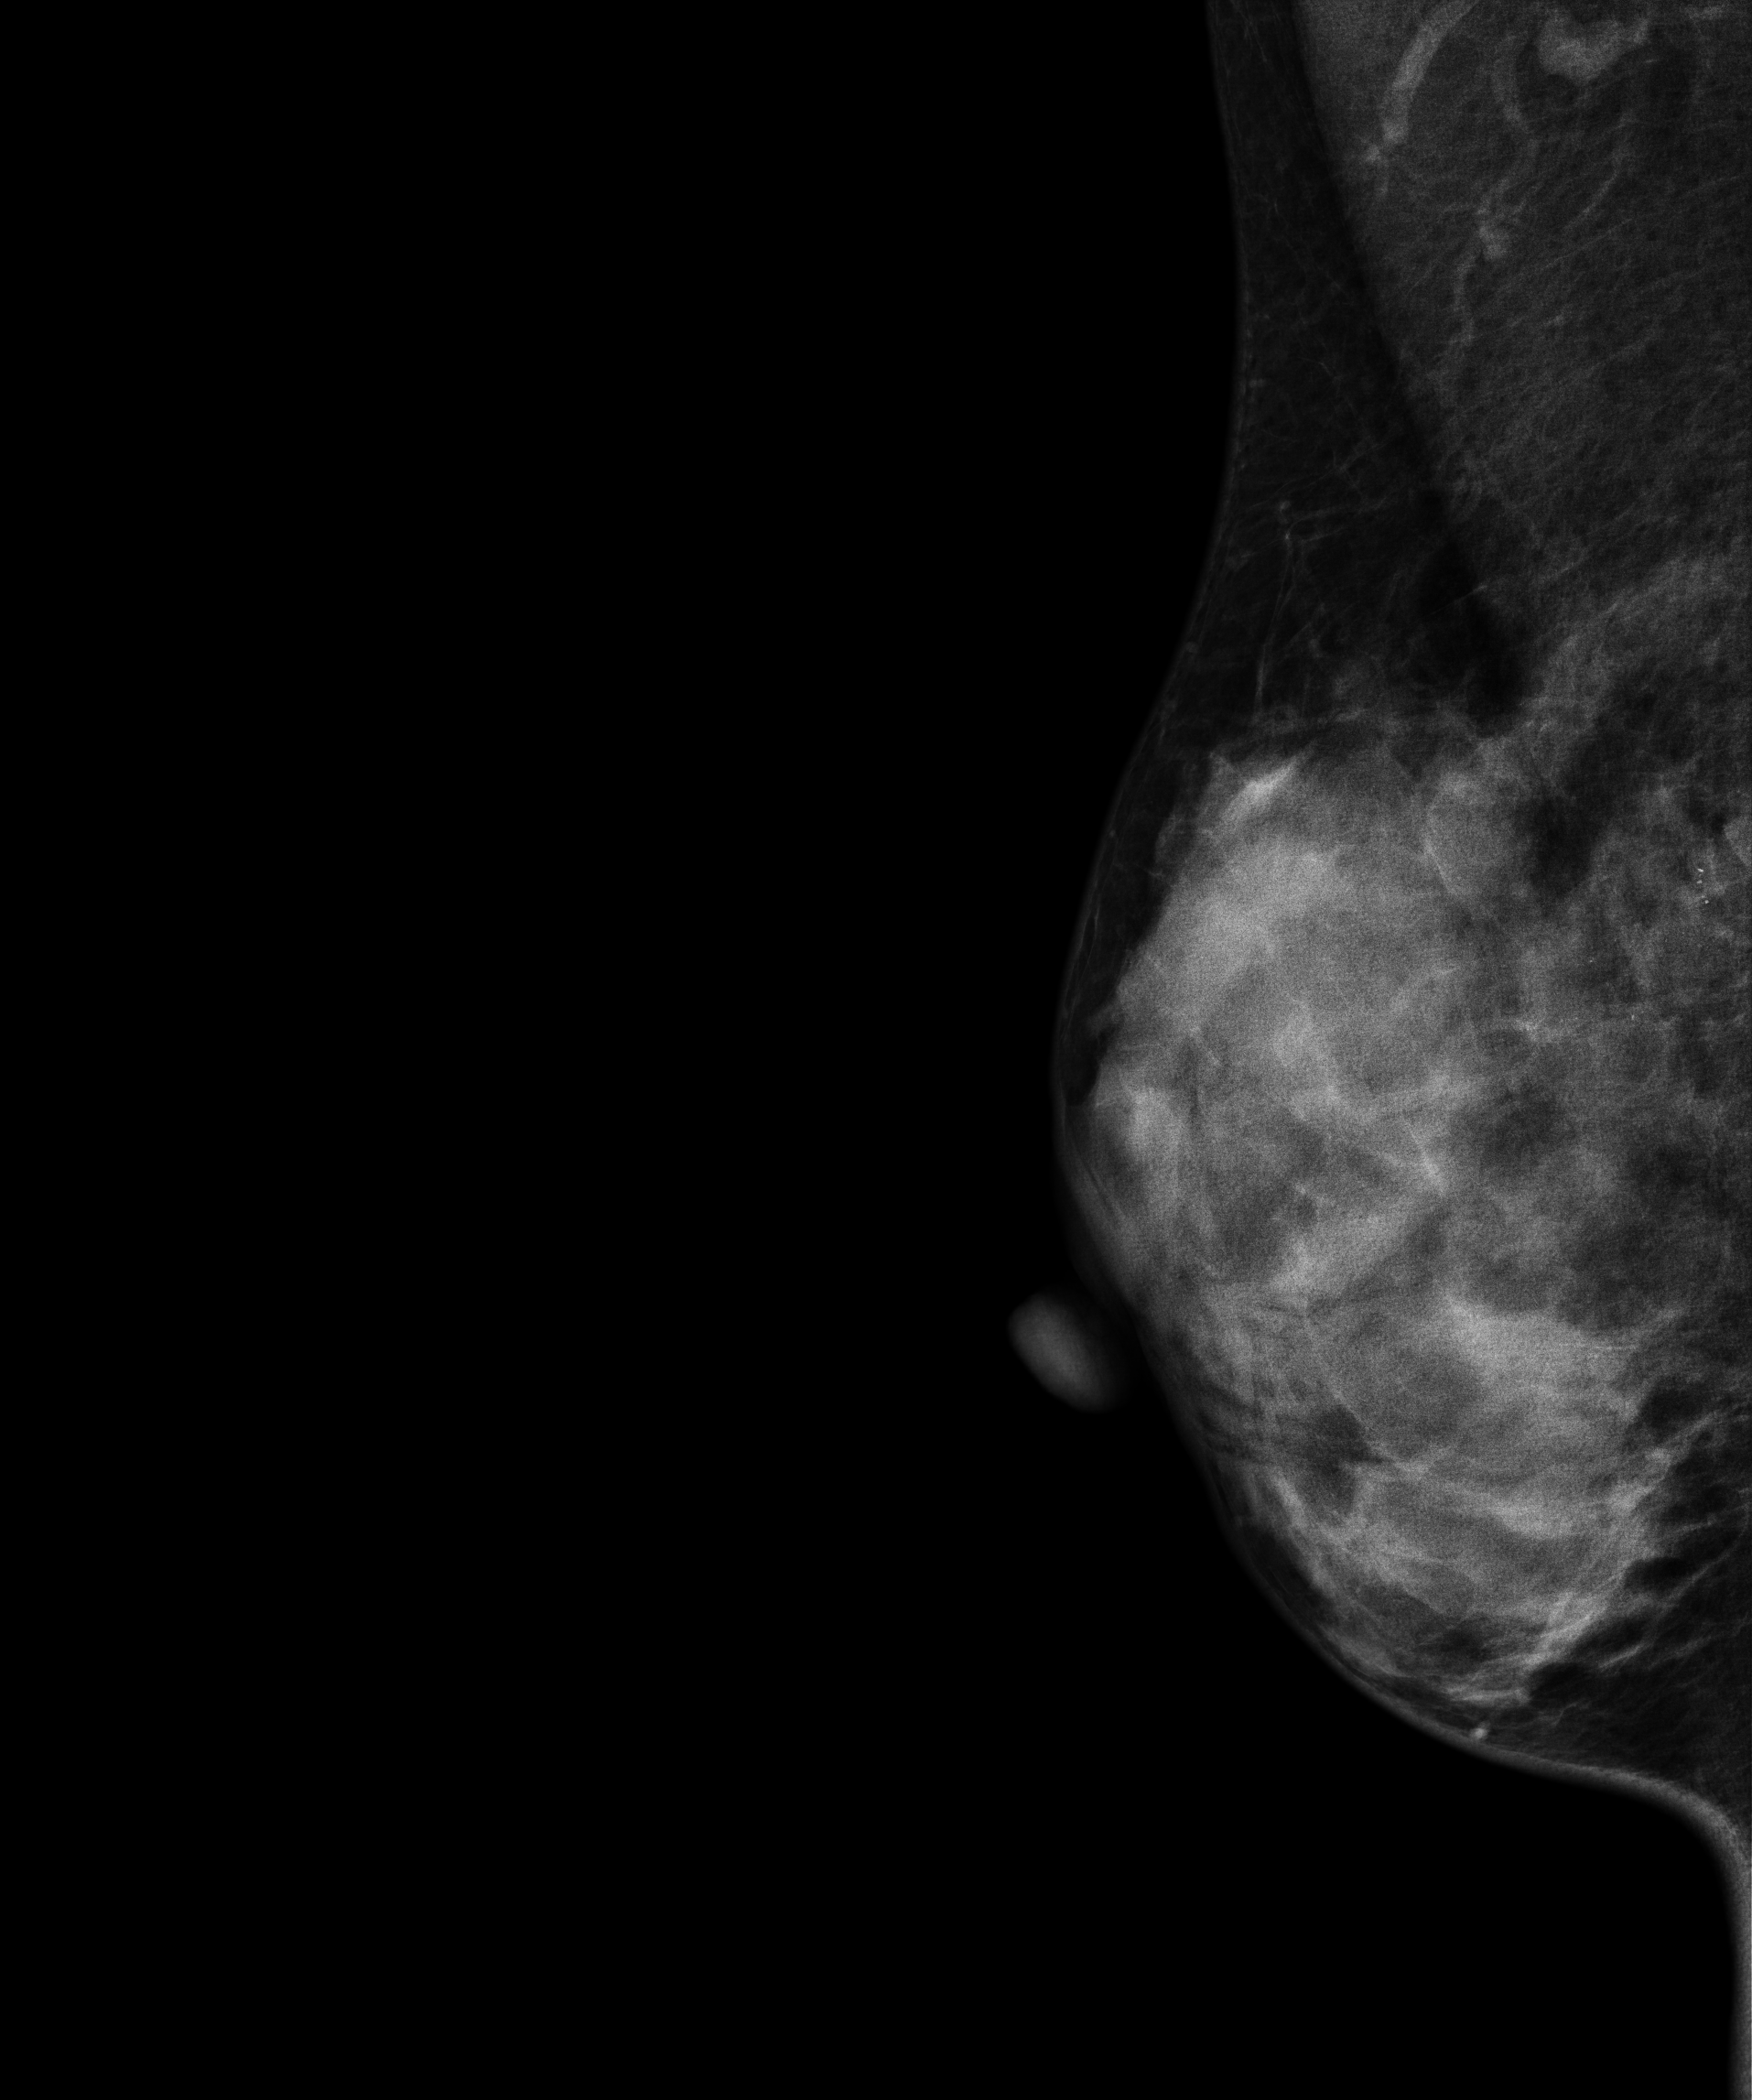
Right-breast mammogram, medio-lateral oblique. 36-year-old patient.
This breast has a mass, histologically confirmed malignant. Molecular subtype: luminal B.